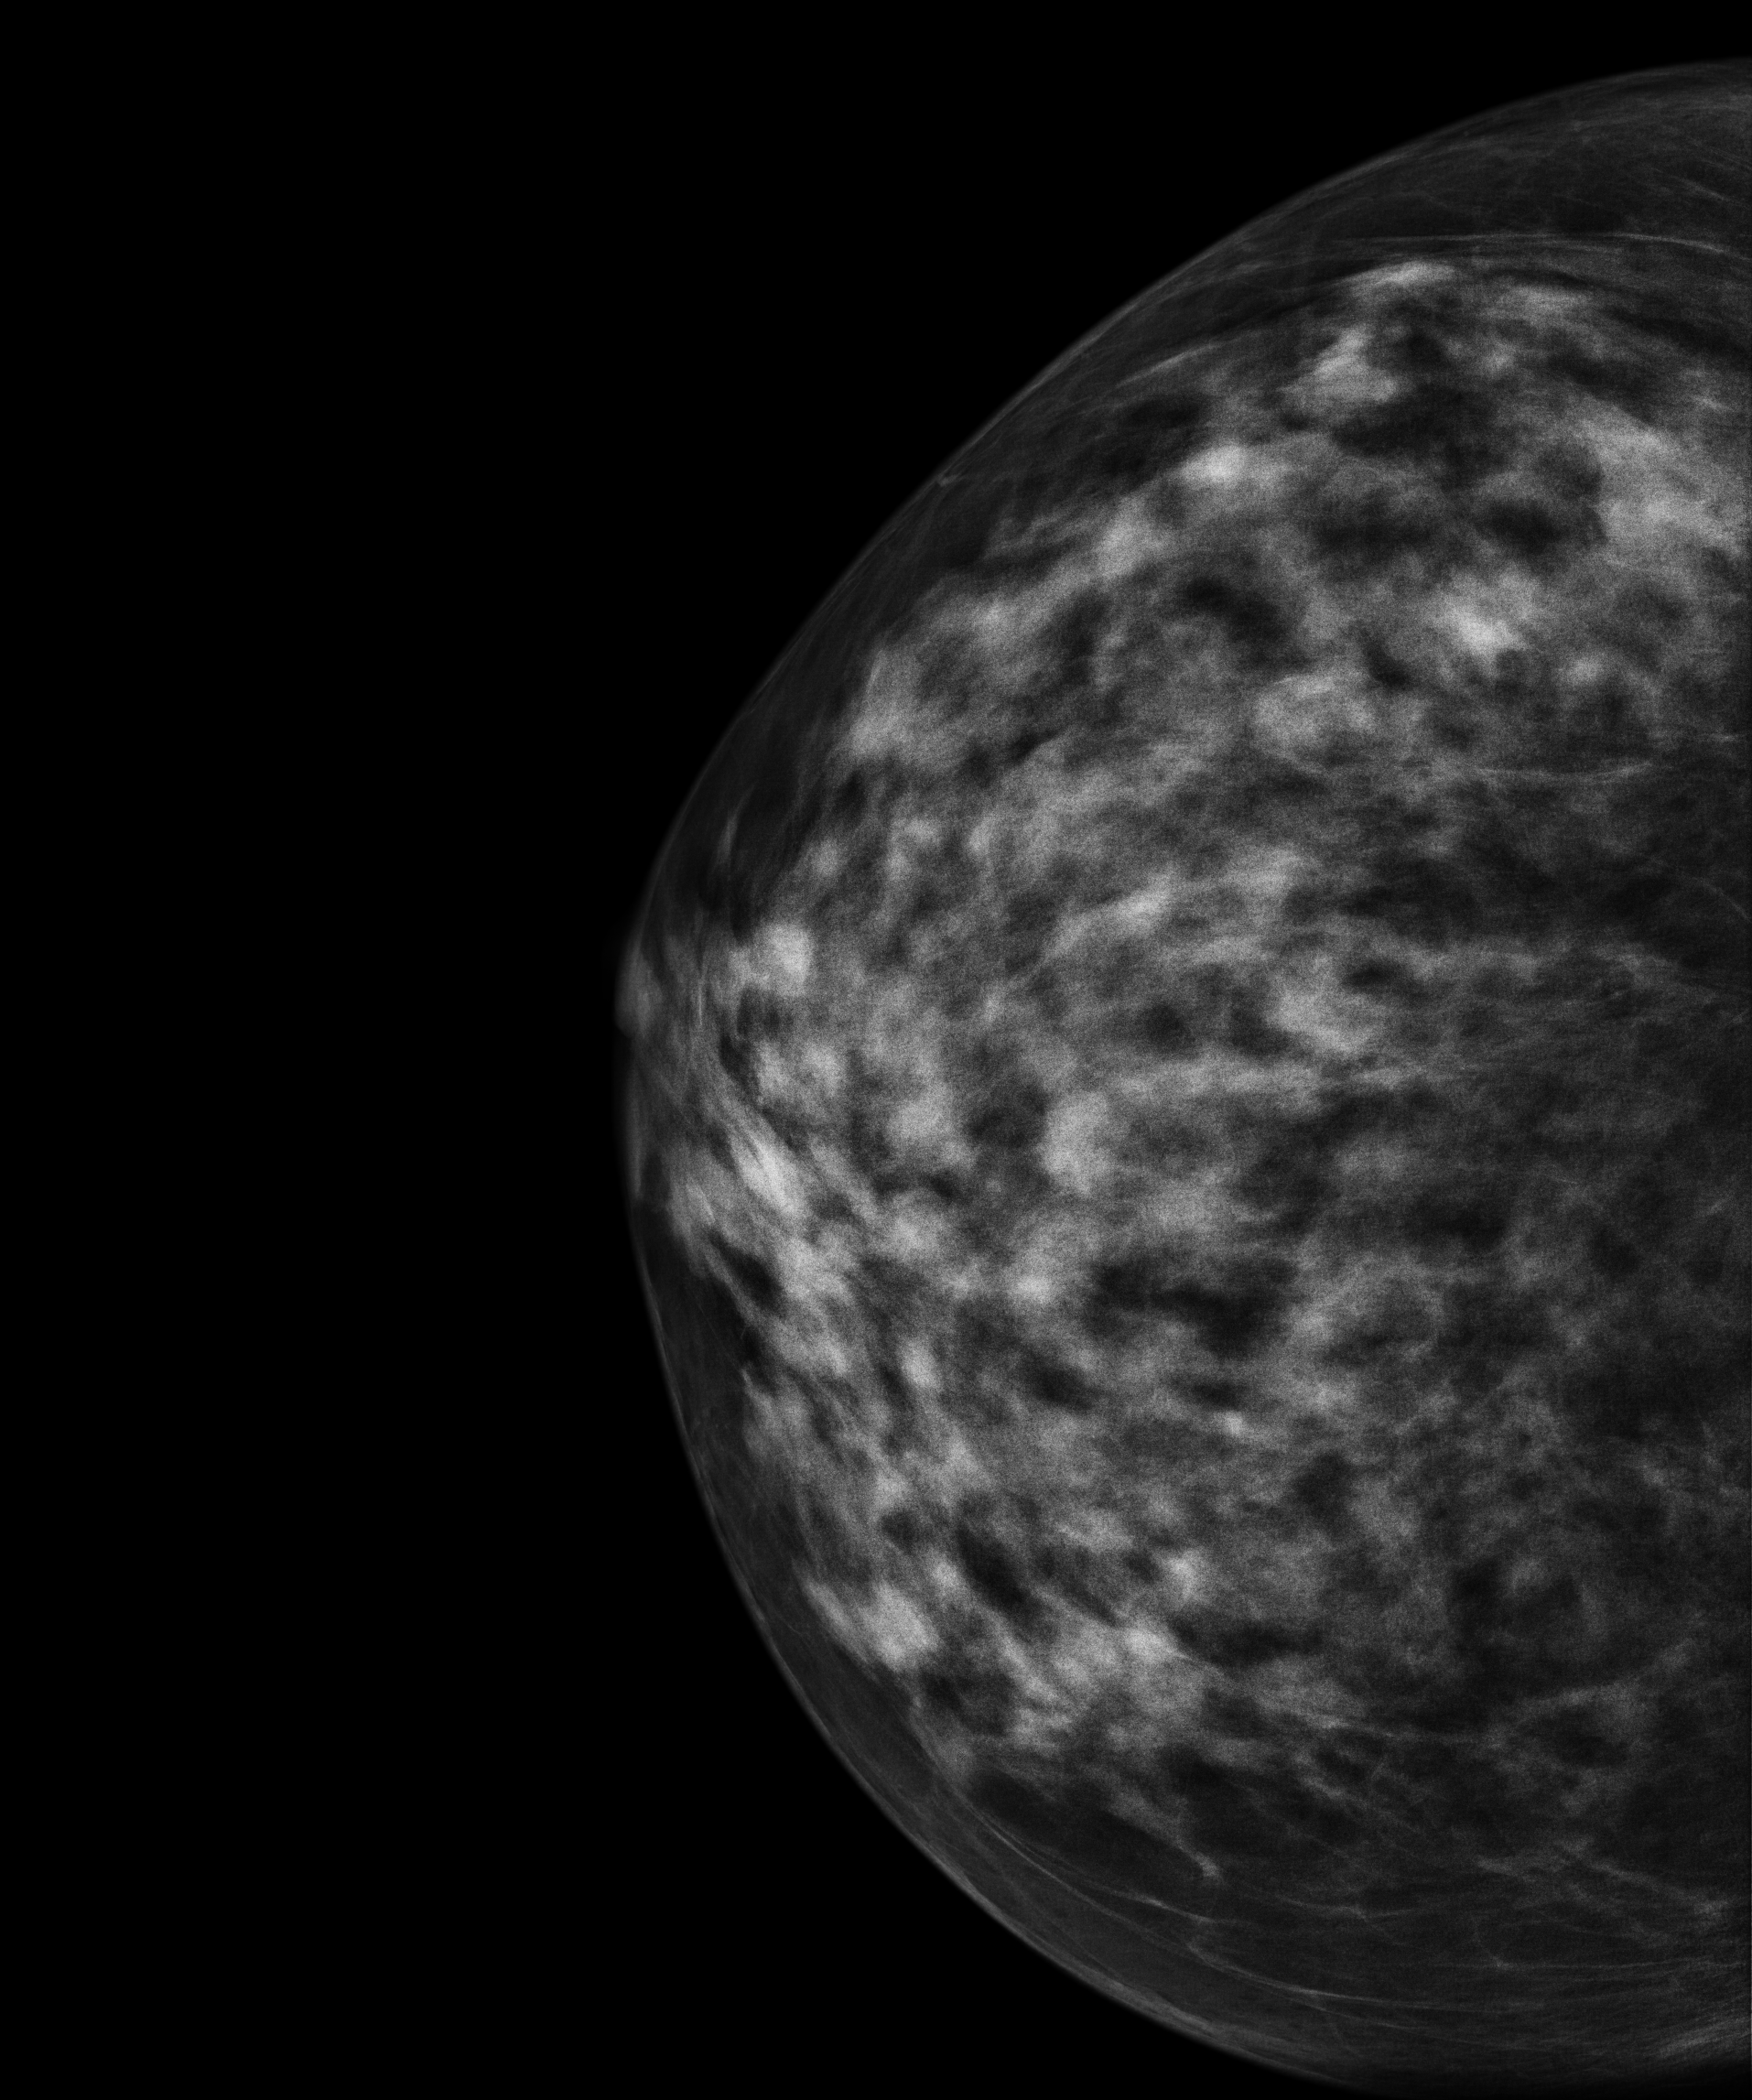
Digital mammography. Right breast, CC projection. Patient age 49.
This breast has a mass, biopsy-confirmed malignant. Molecular subtype: luminal B.